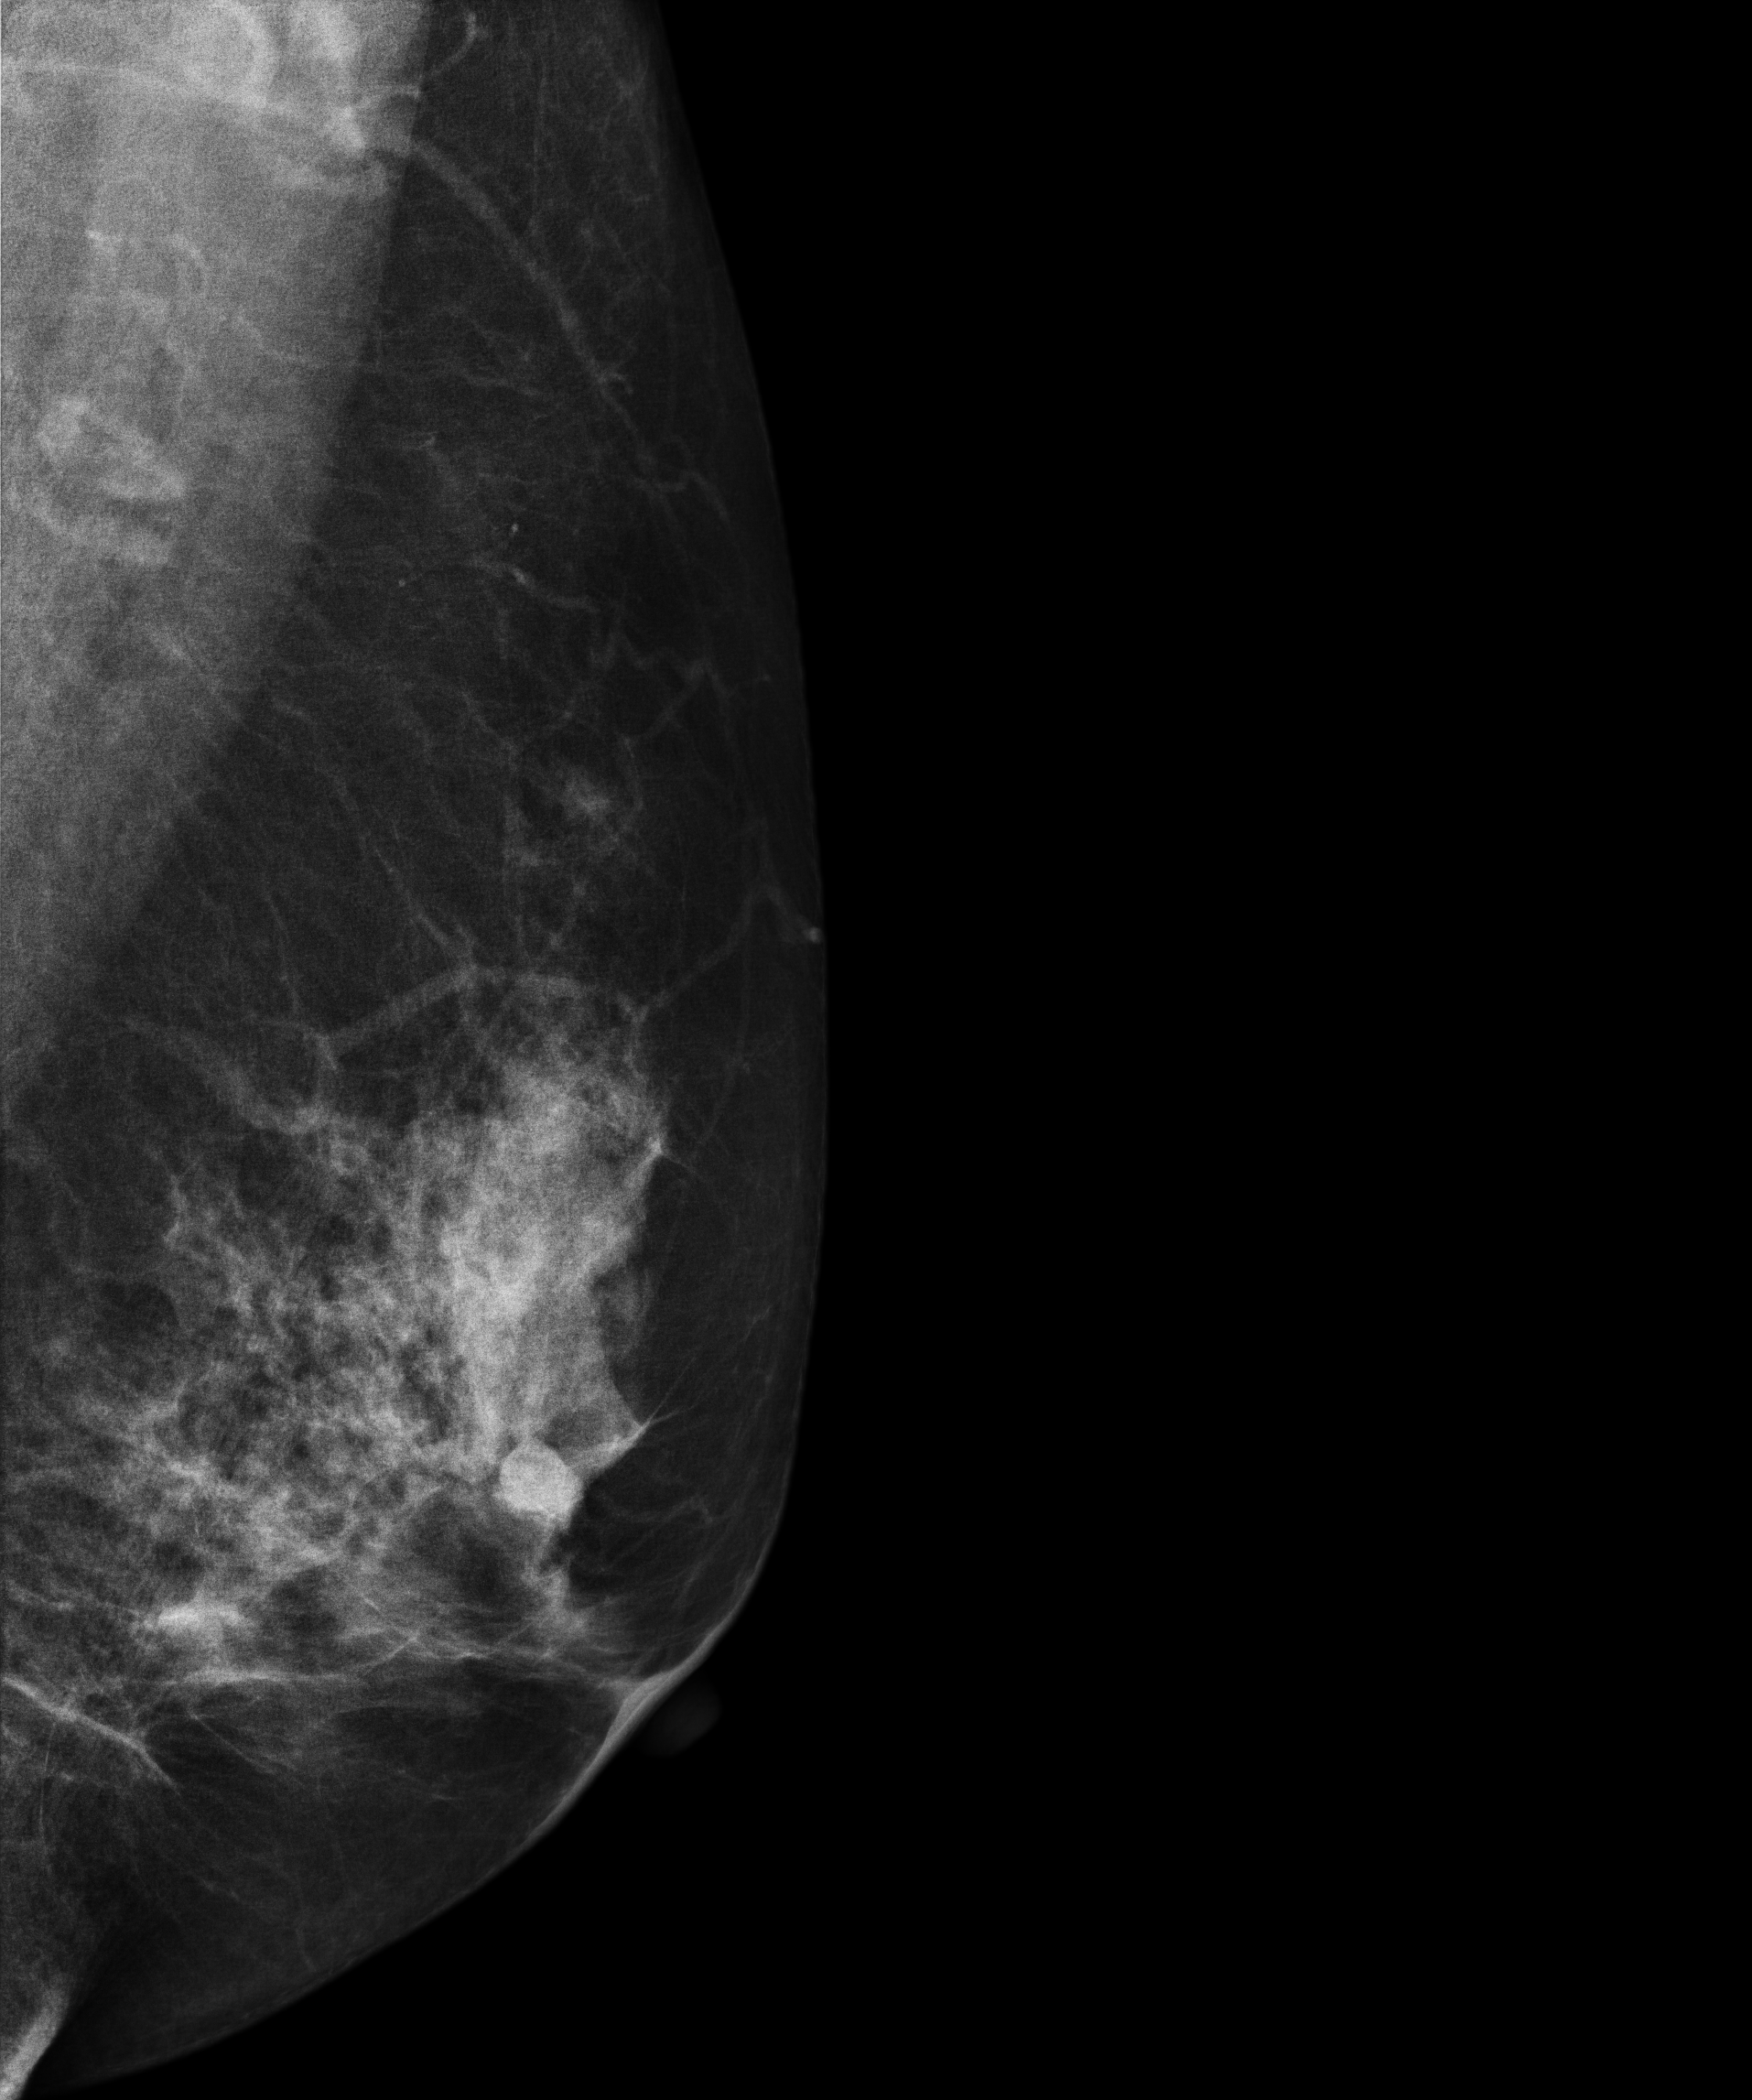
Mammogram, left breast, MLO view. 54-year-old patient.
This breast has a mass, histologically confirmed benign.